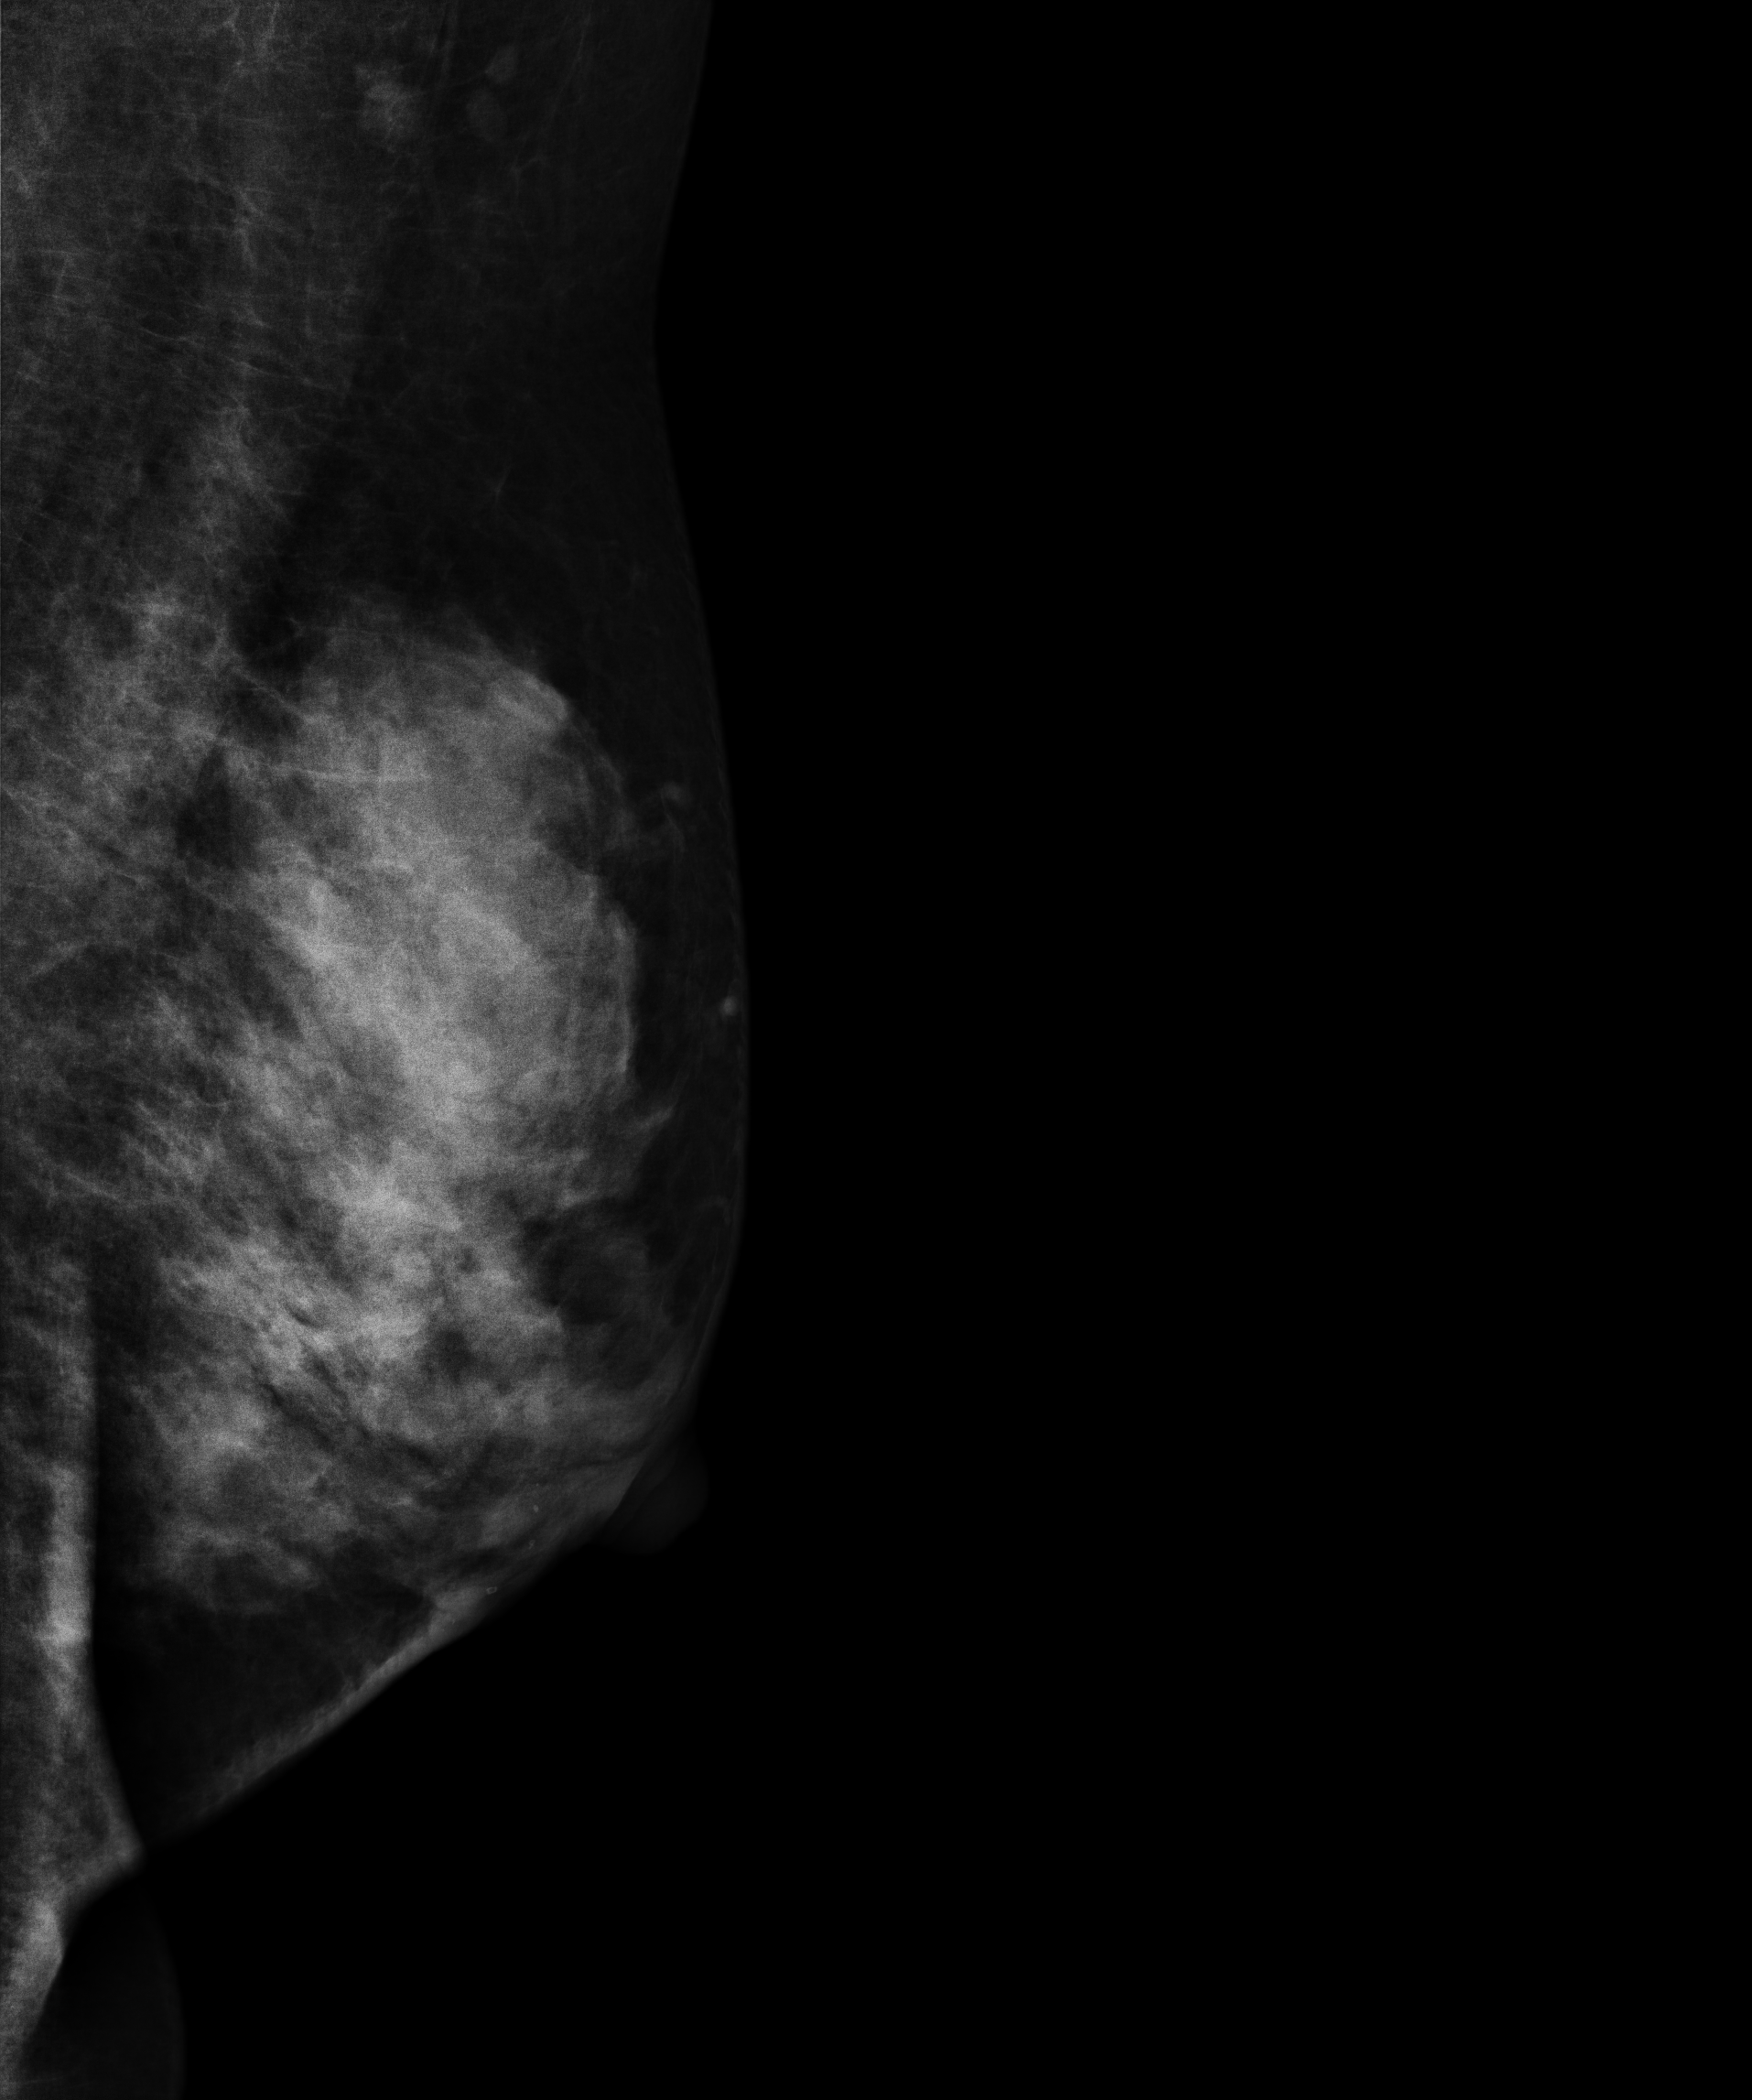
Mammogram — left medio-lateral oblique. 50-year-old patient.
Contralateral breast — no documented abnormality on this side.